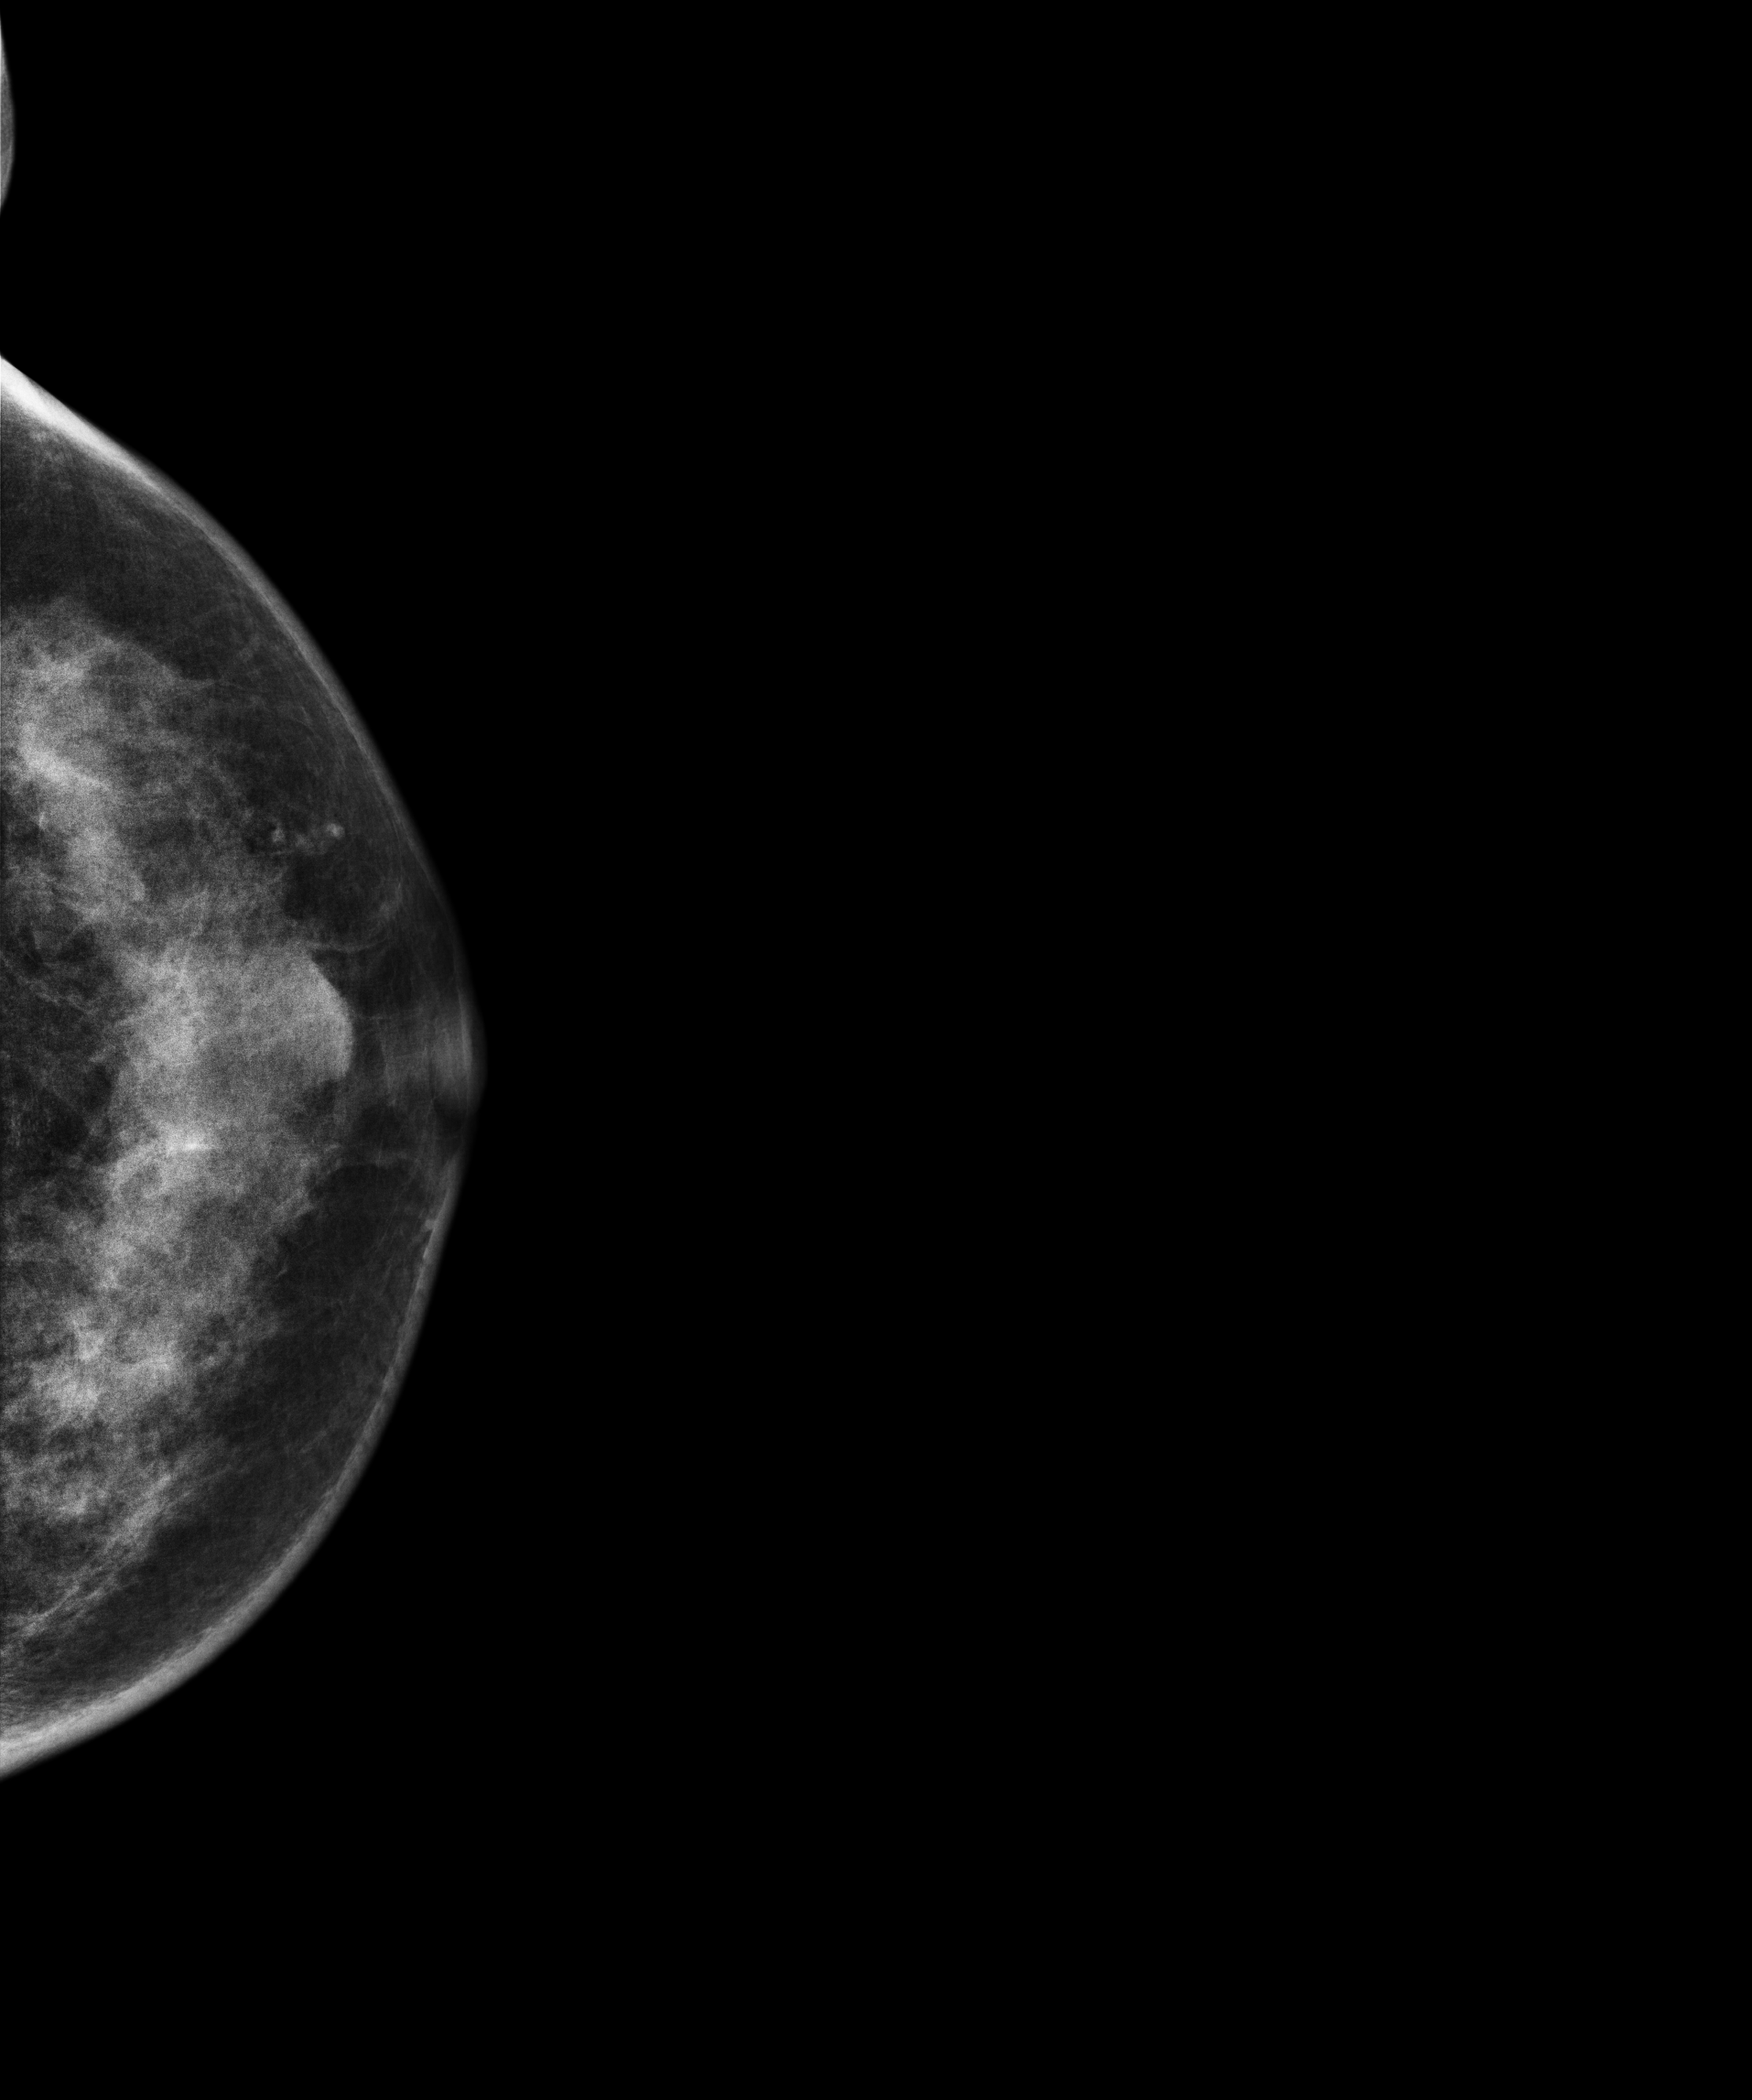
Digital mammography. Left breast, CC projection. Patient age 46.
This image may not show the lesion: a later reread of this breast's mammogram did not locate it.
This breast has a mass, histologically confirmed benign.